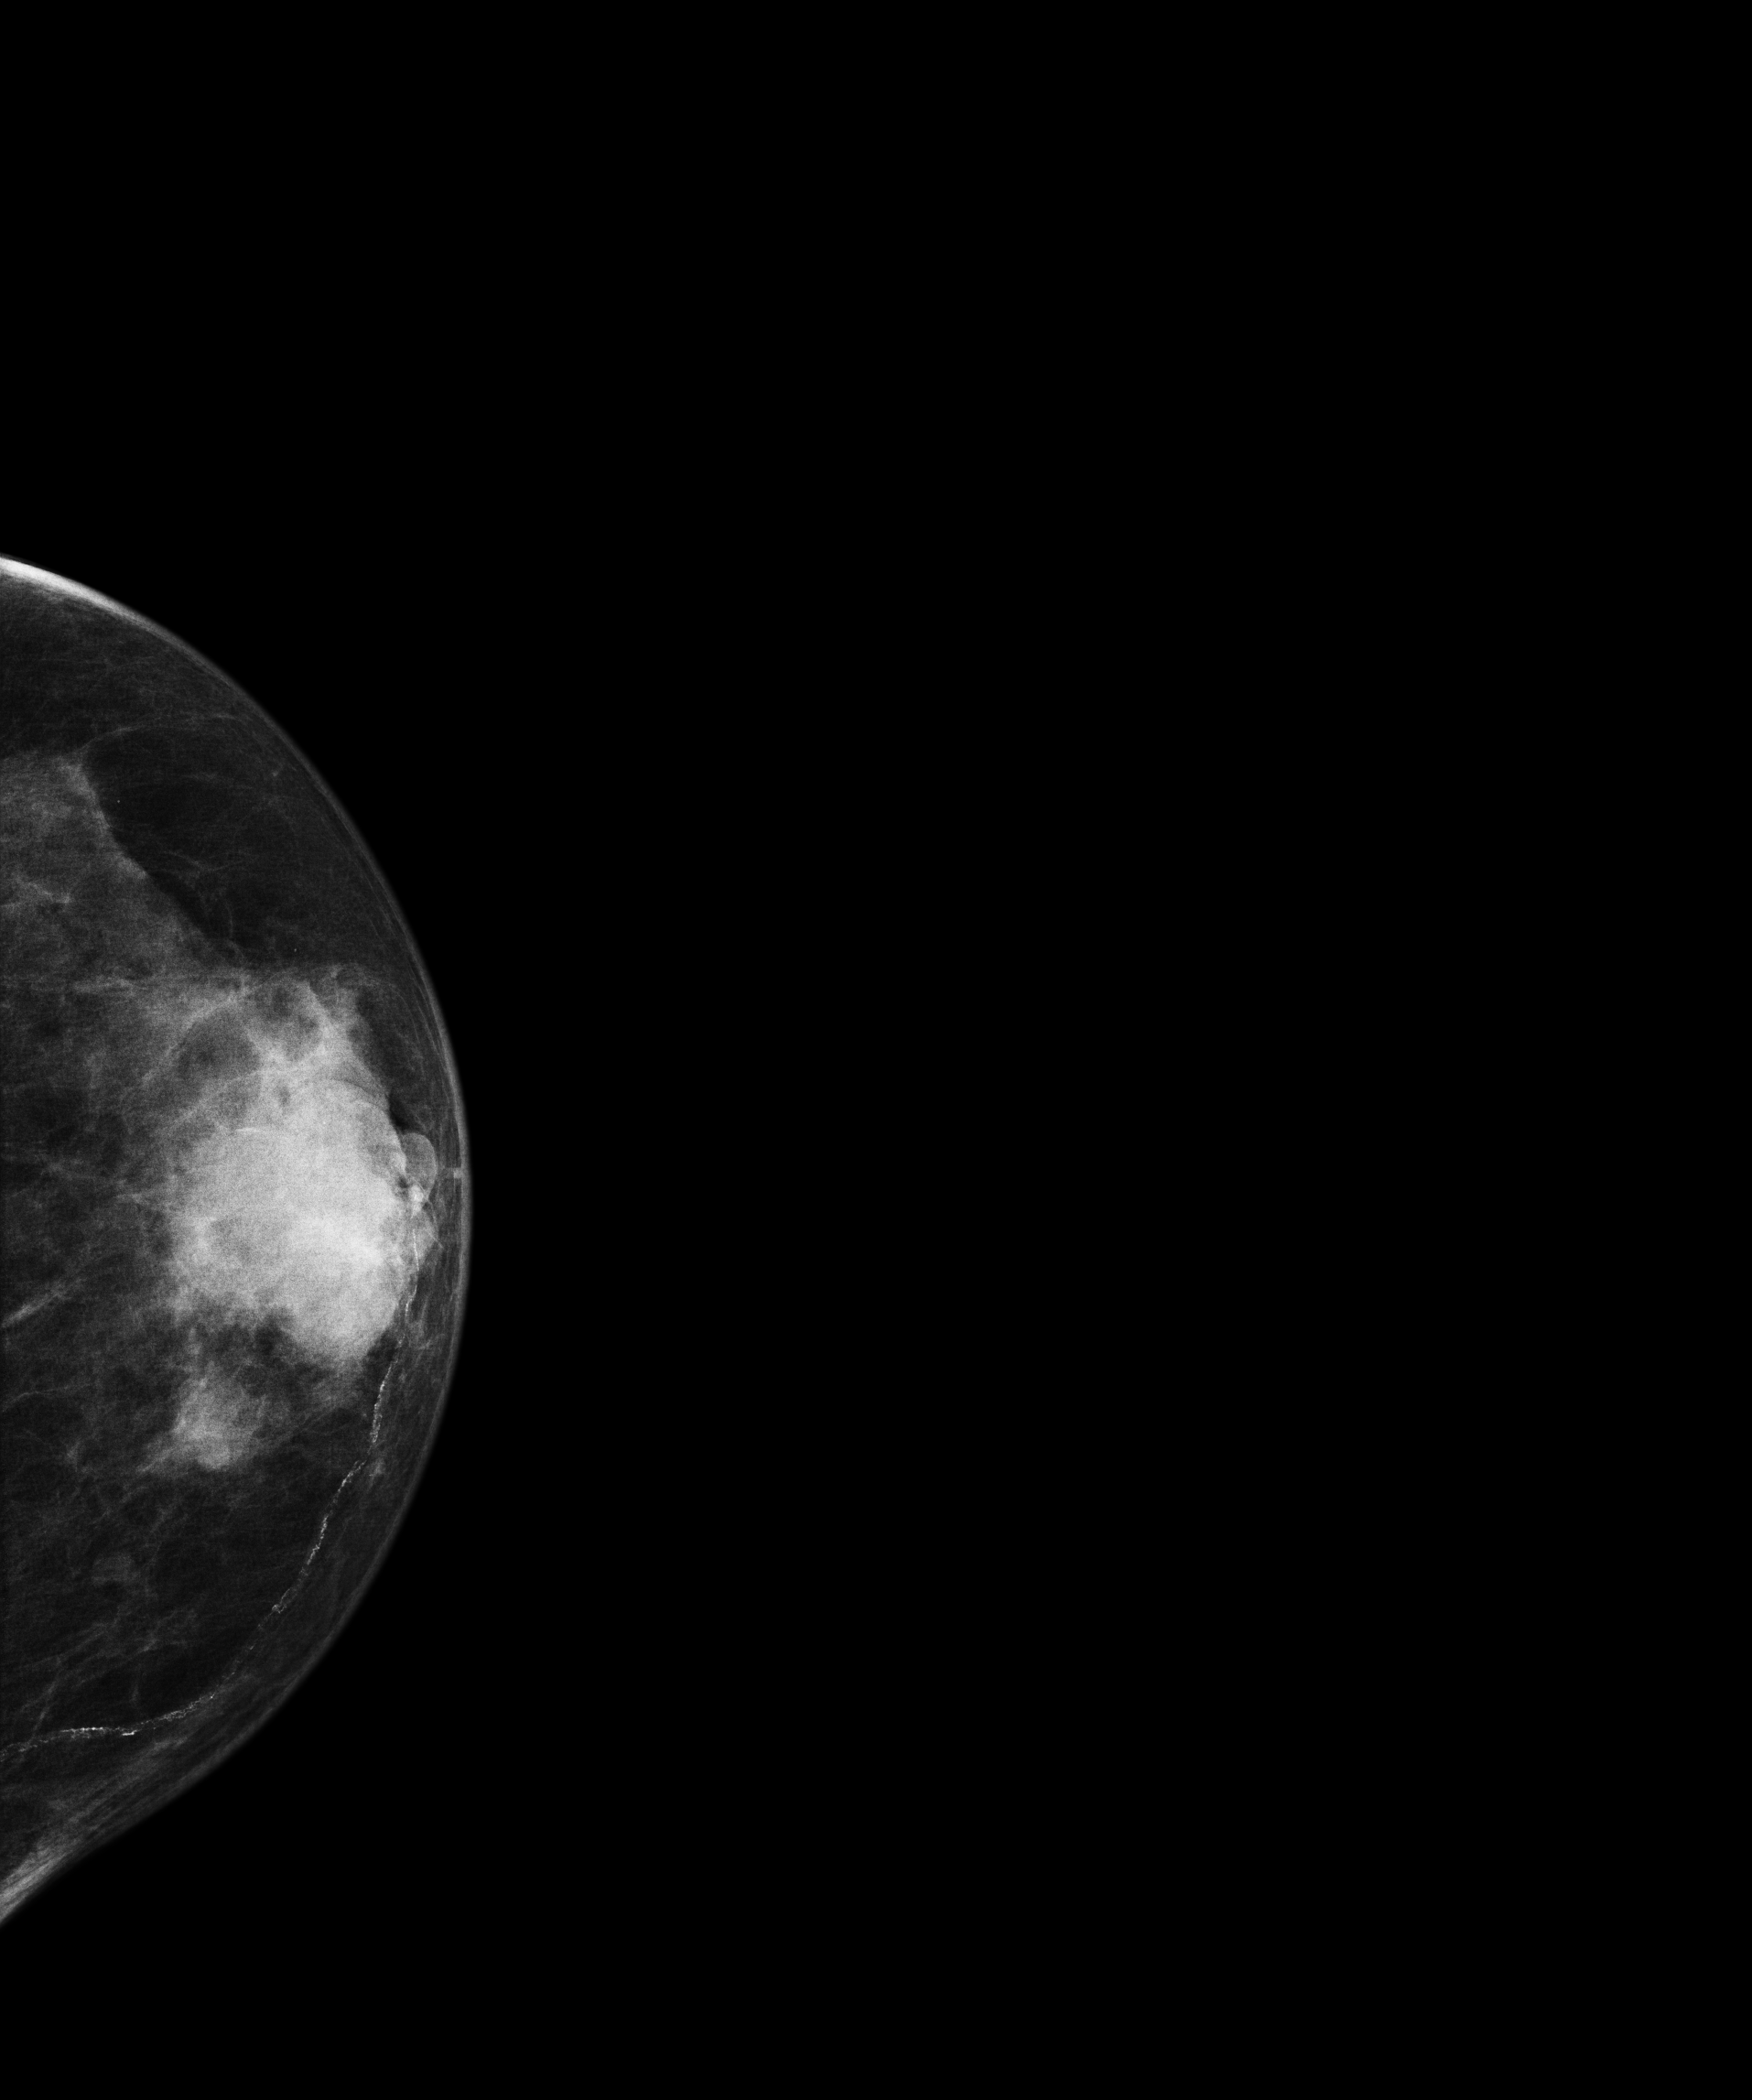
Cranio-caudal mammogram of the left breast. 80-year-old patient.
This breast has a mass, pathology-confirmed malignant.